MLO mammogram of the right breast. Patient age 47.
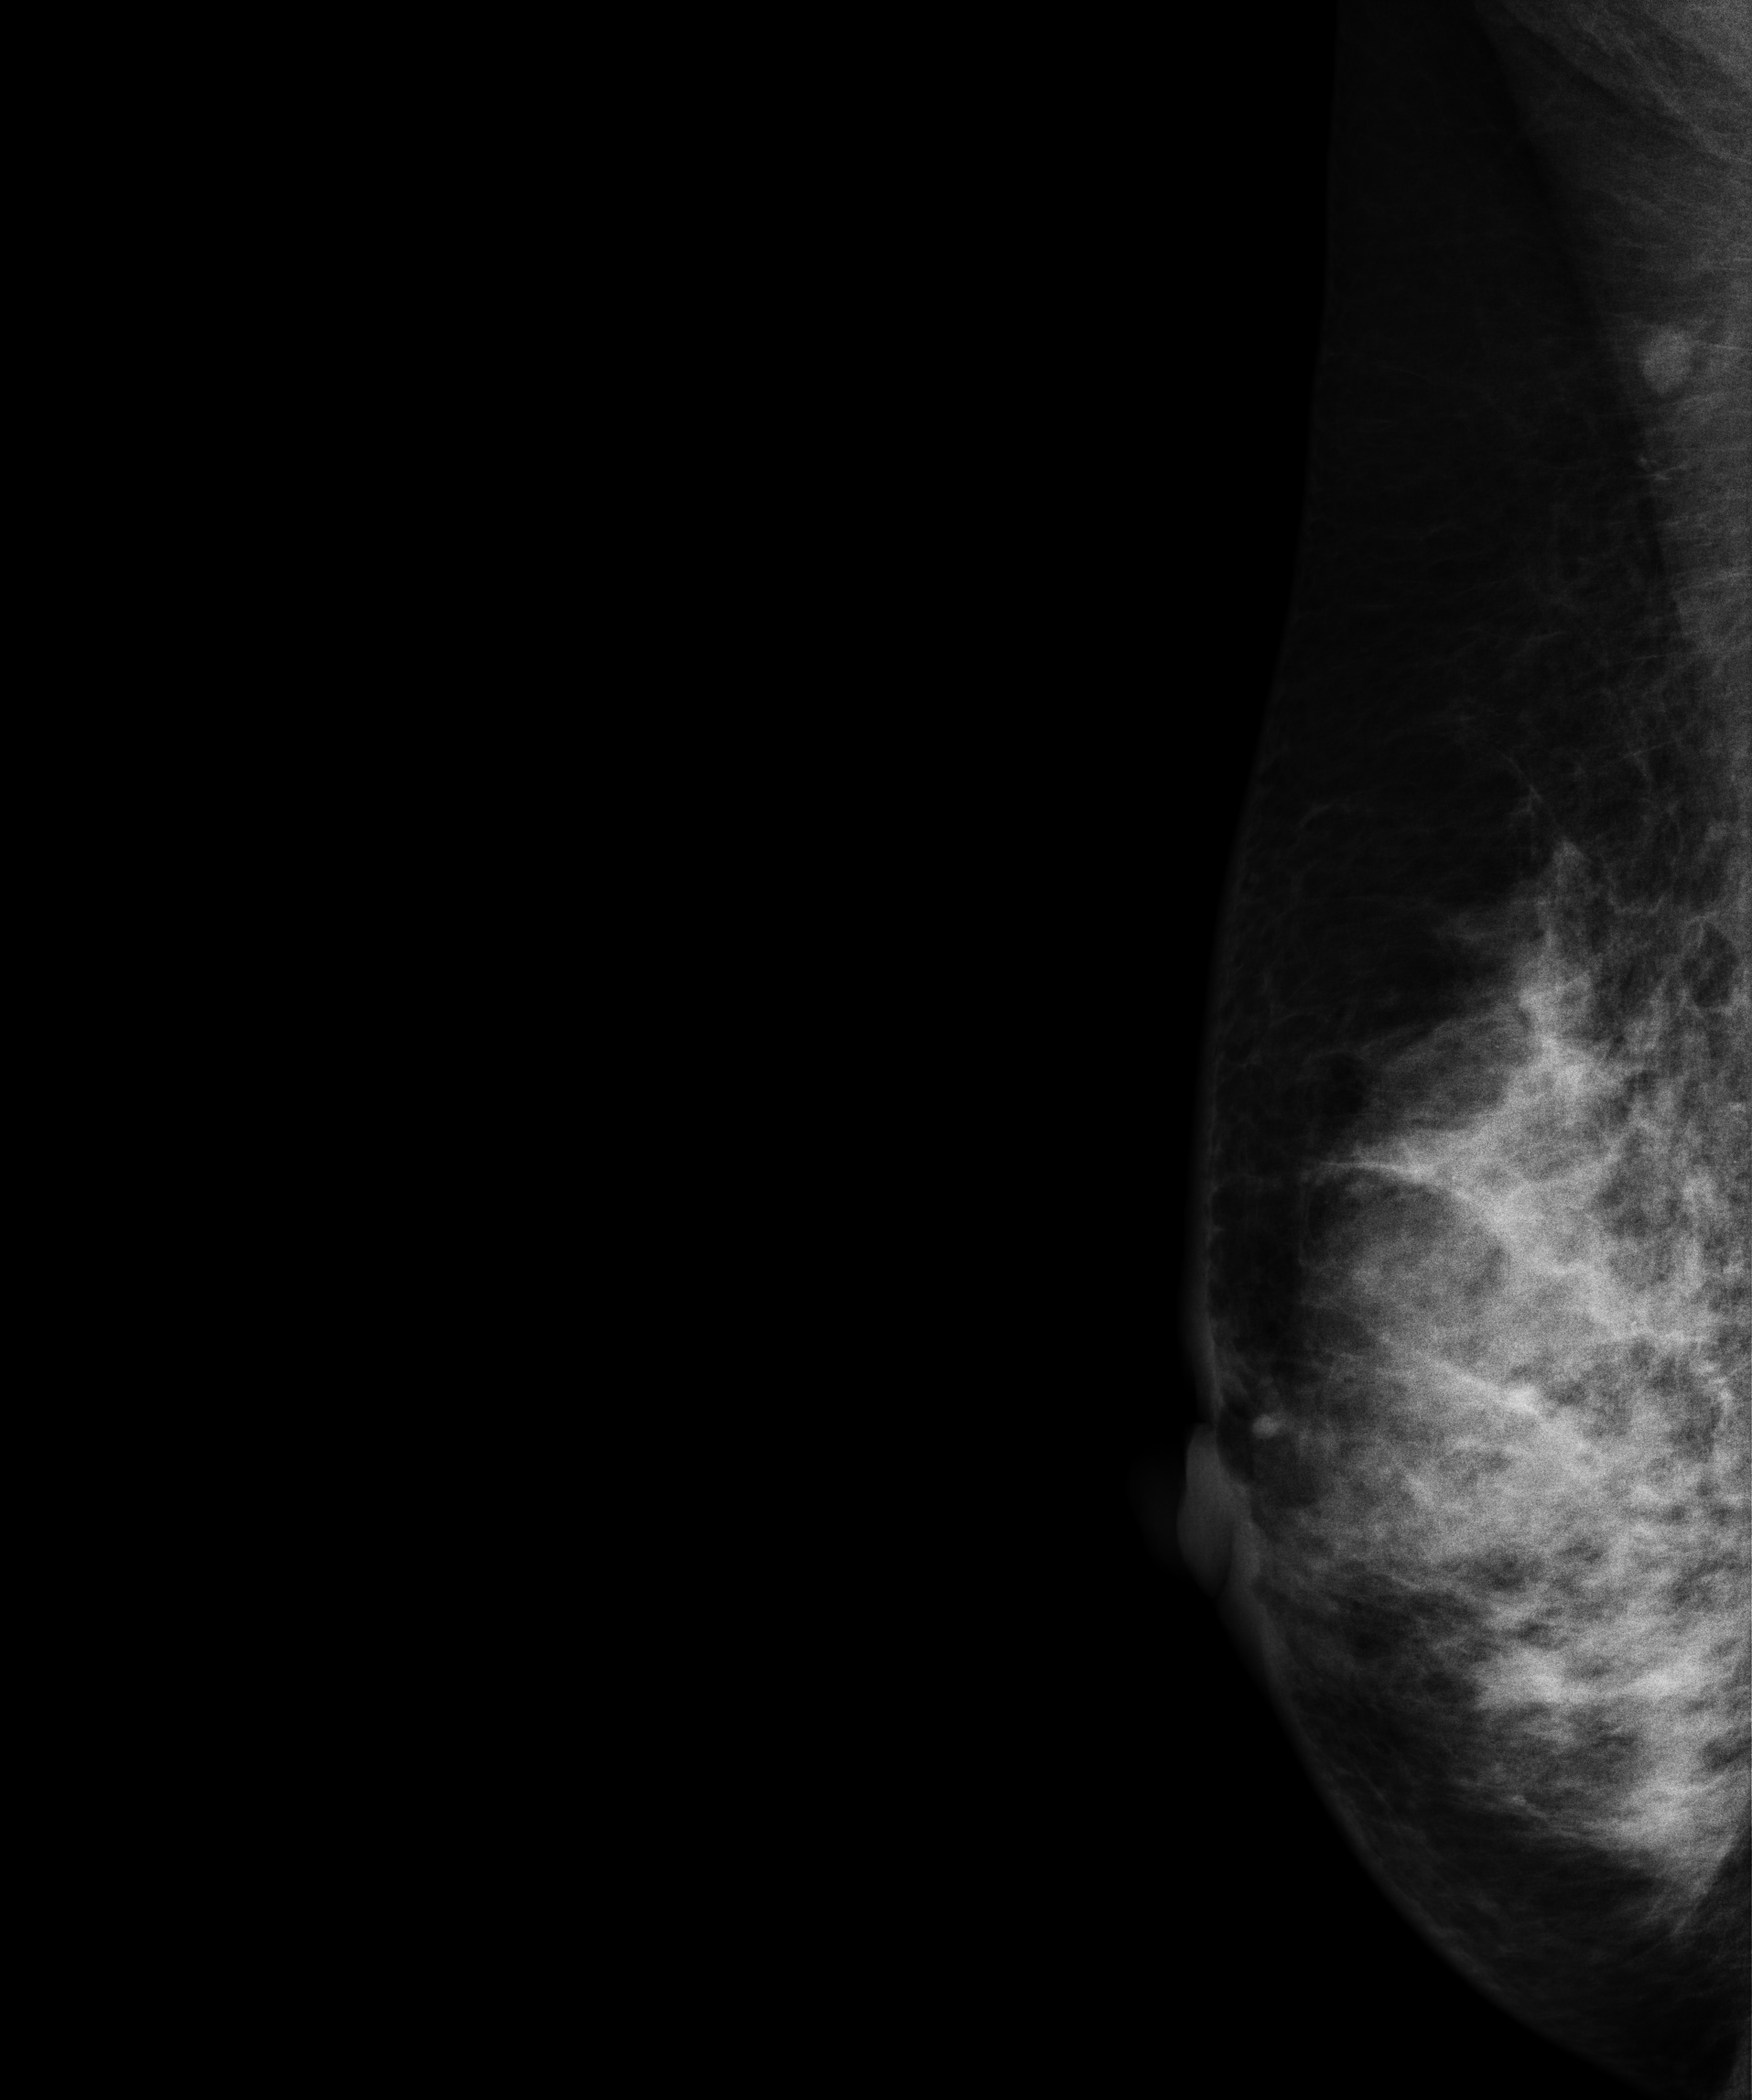
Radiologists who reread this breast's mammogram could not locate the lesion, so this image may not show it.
This breast has a mass, biopsy-proven malignant. Molecular subtype: HER2-enriched.